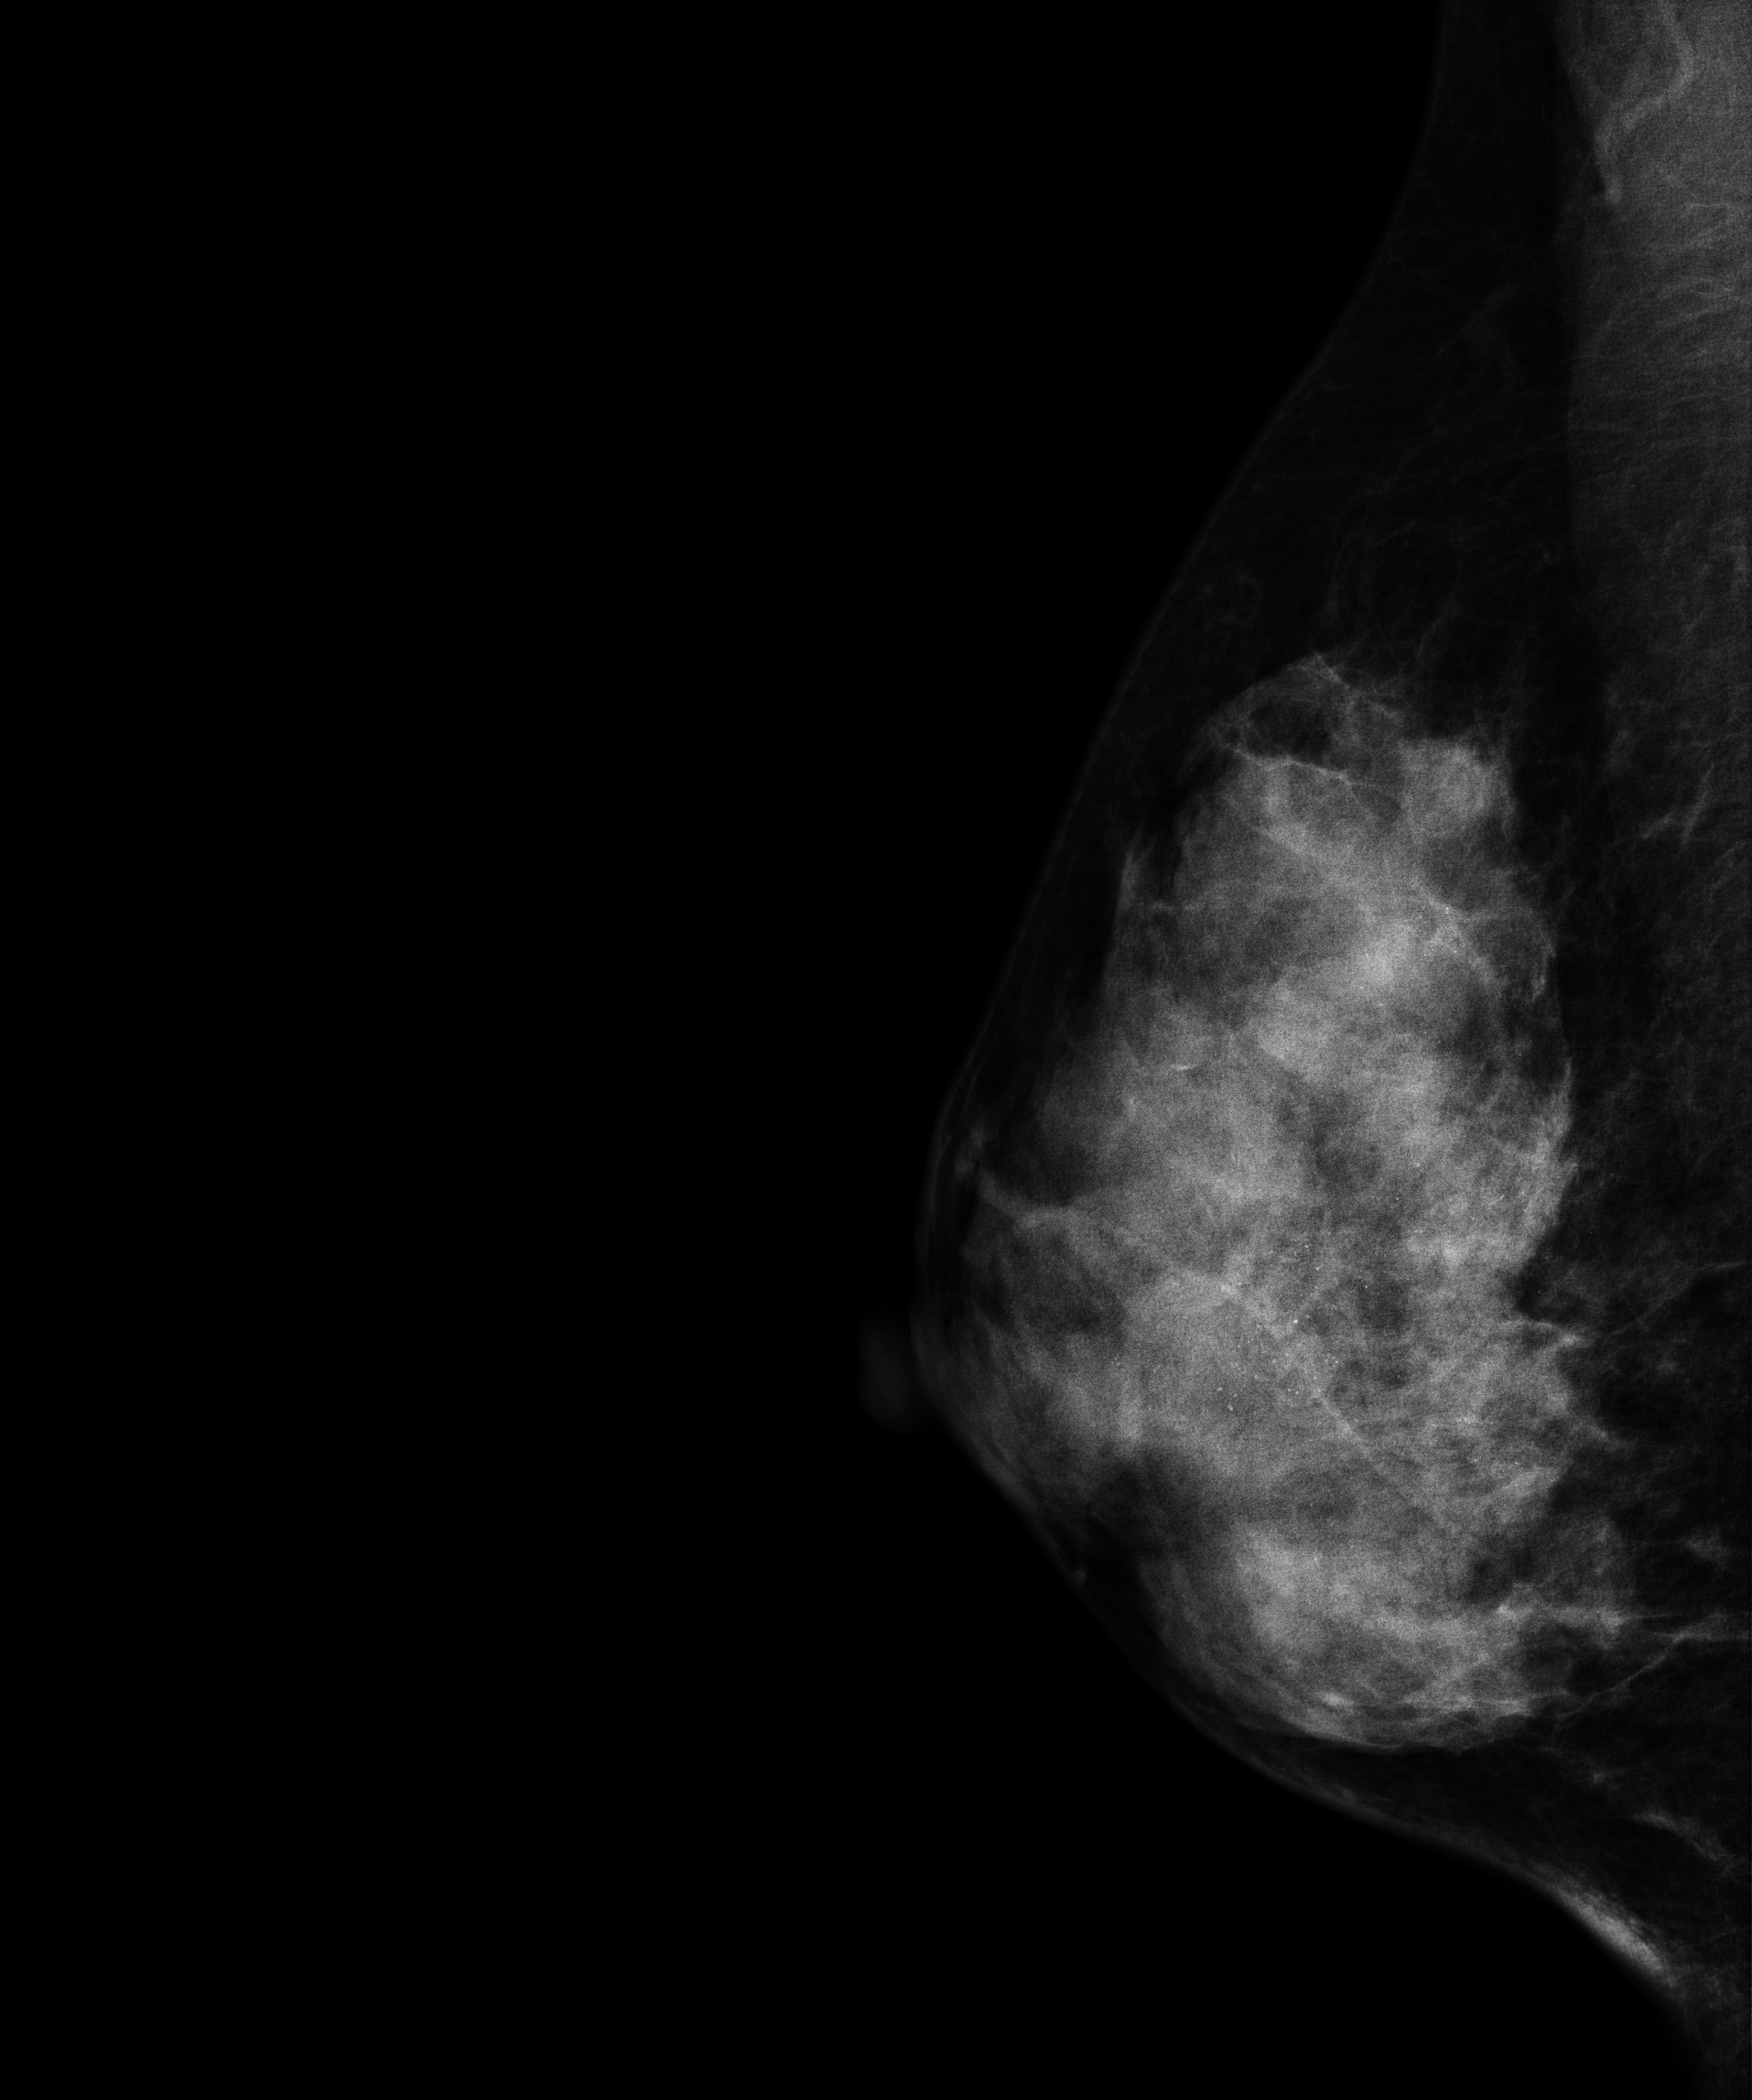
Mammogram — right medio-lateral oblique. 49-year-old patient.
This breast has calcifications, histologically confirmed malignant.